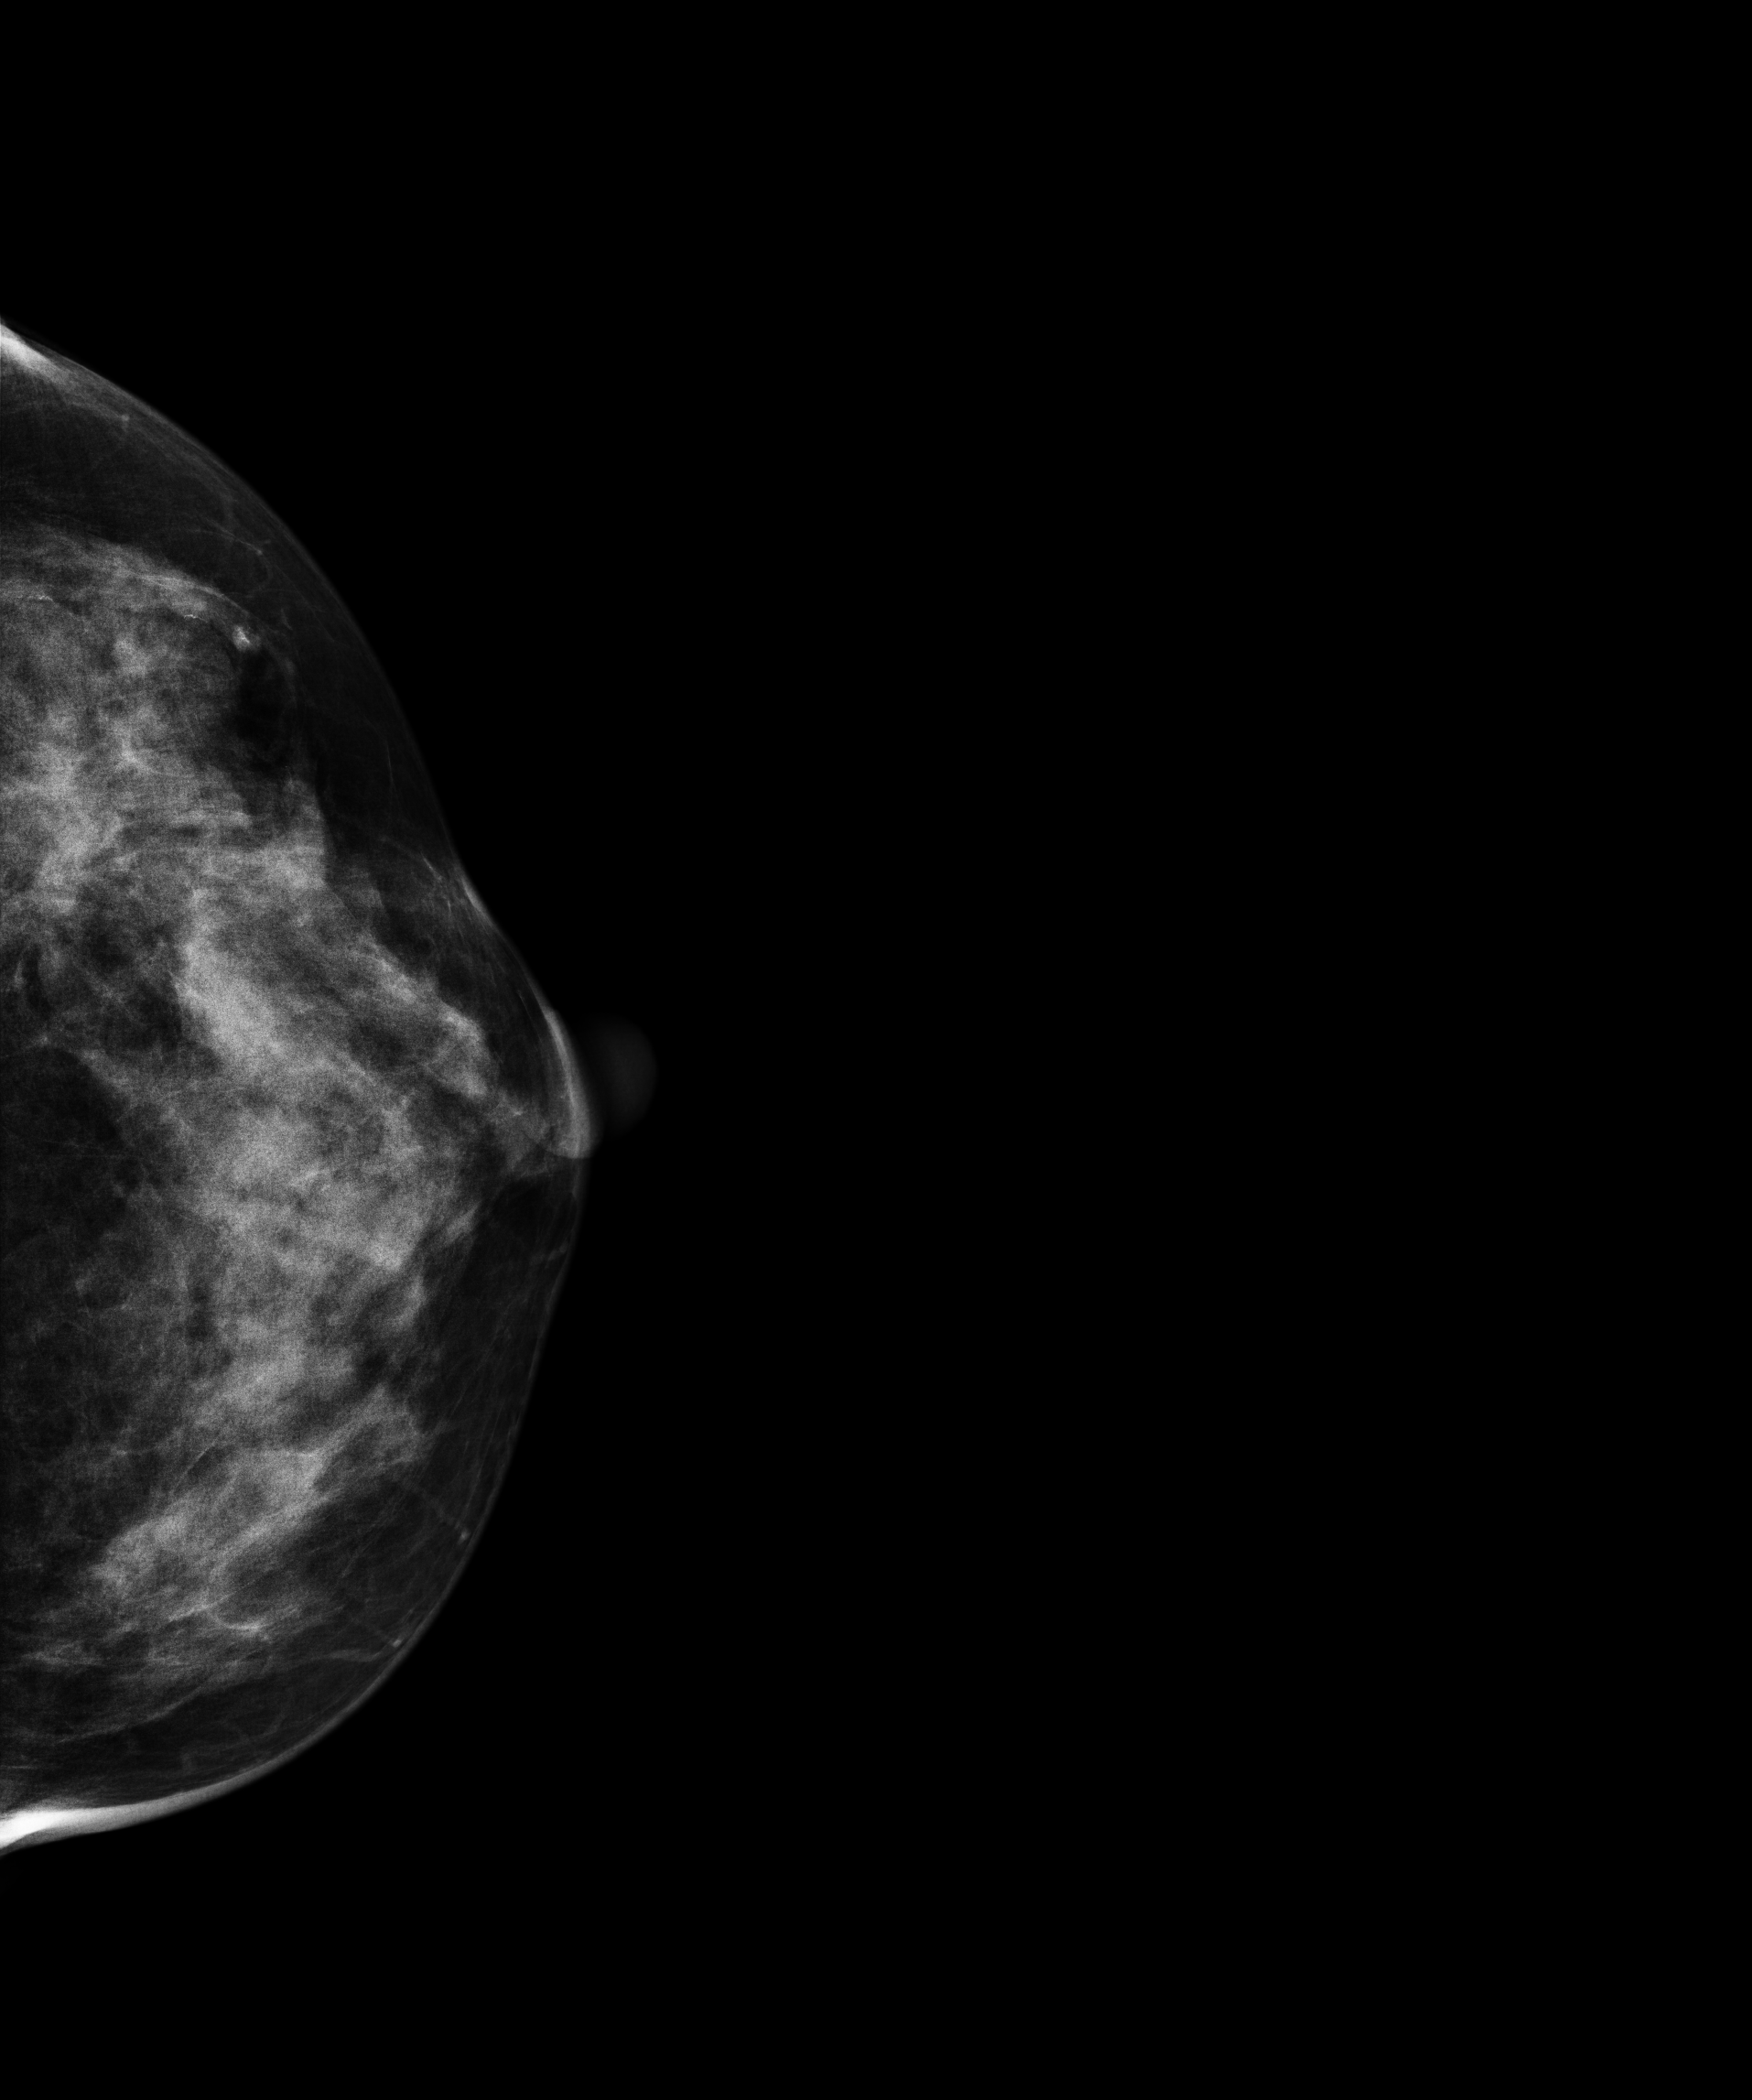
Digital mammography. Left breast, cranio-caudal projection. Patient age 47.
This breast has a mass, histologically confirmed malignant. Molecular subtype: luminal B.